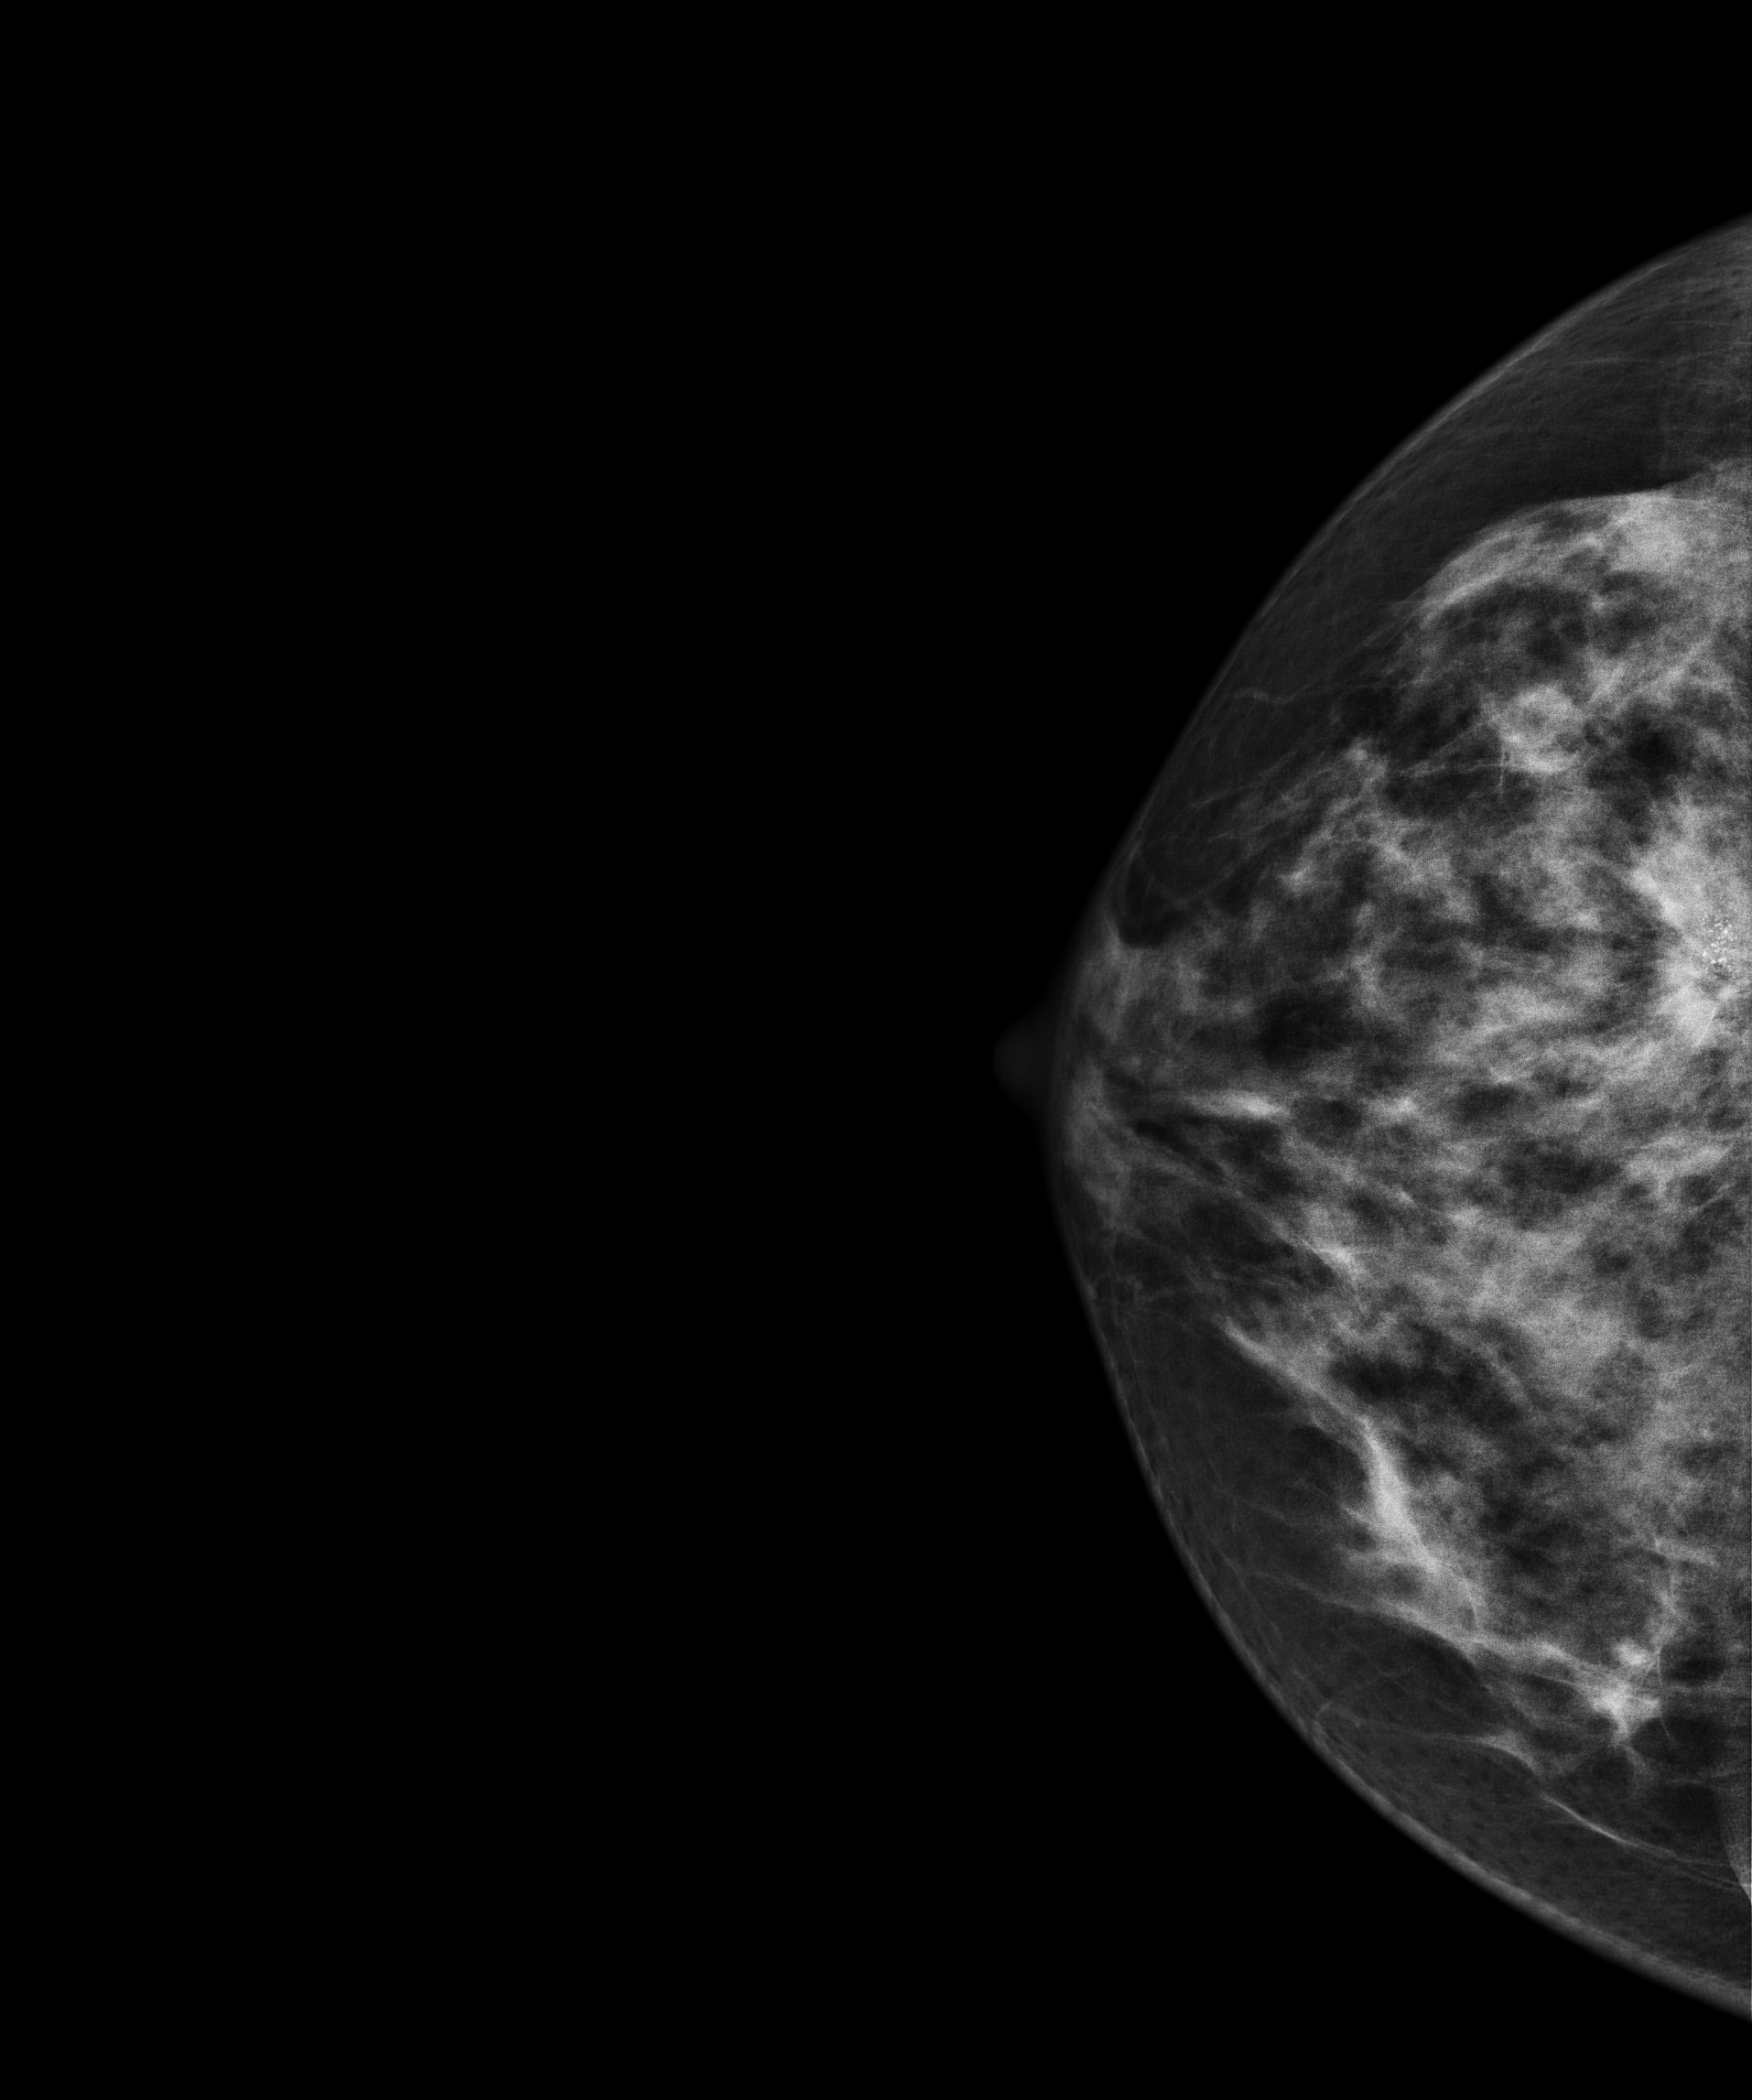
Right-breast mammogram, CC. 50-year-old patient.
This breast has a mass and calcifications, biopsy-proven malignant.